Right-breast mammogram, medio-lateral oblique. 37-year-old patient.
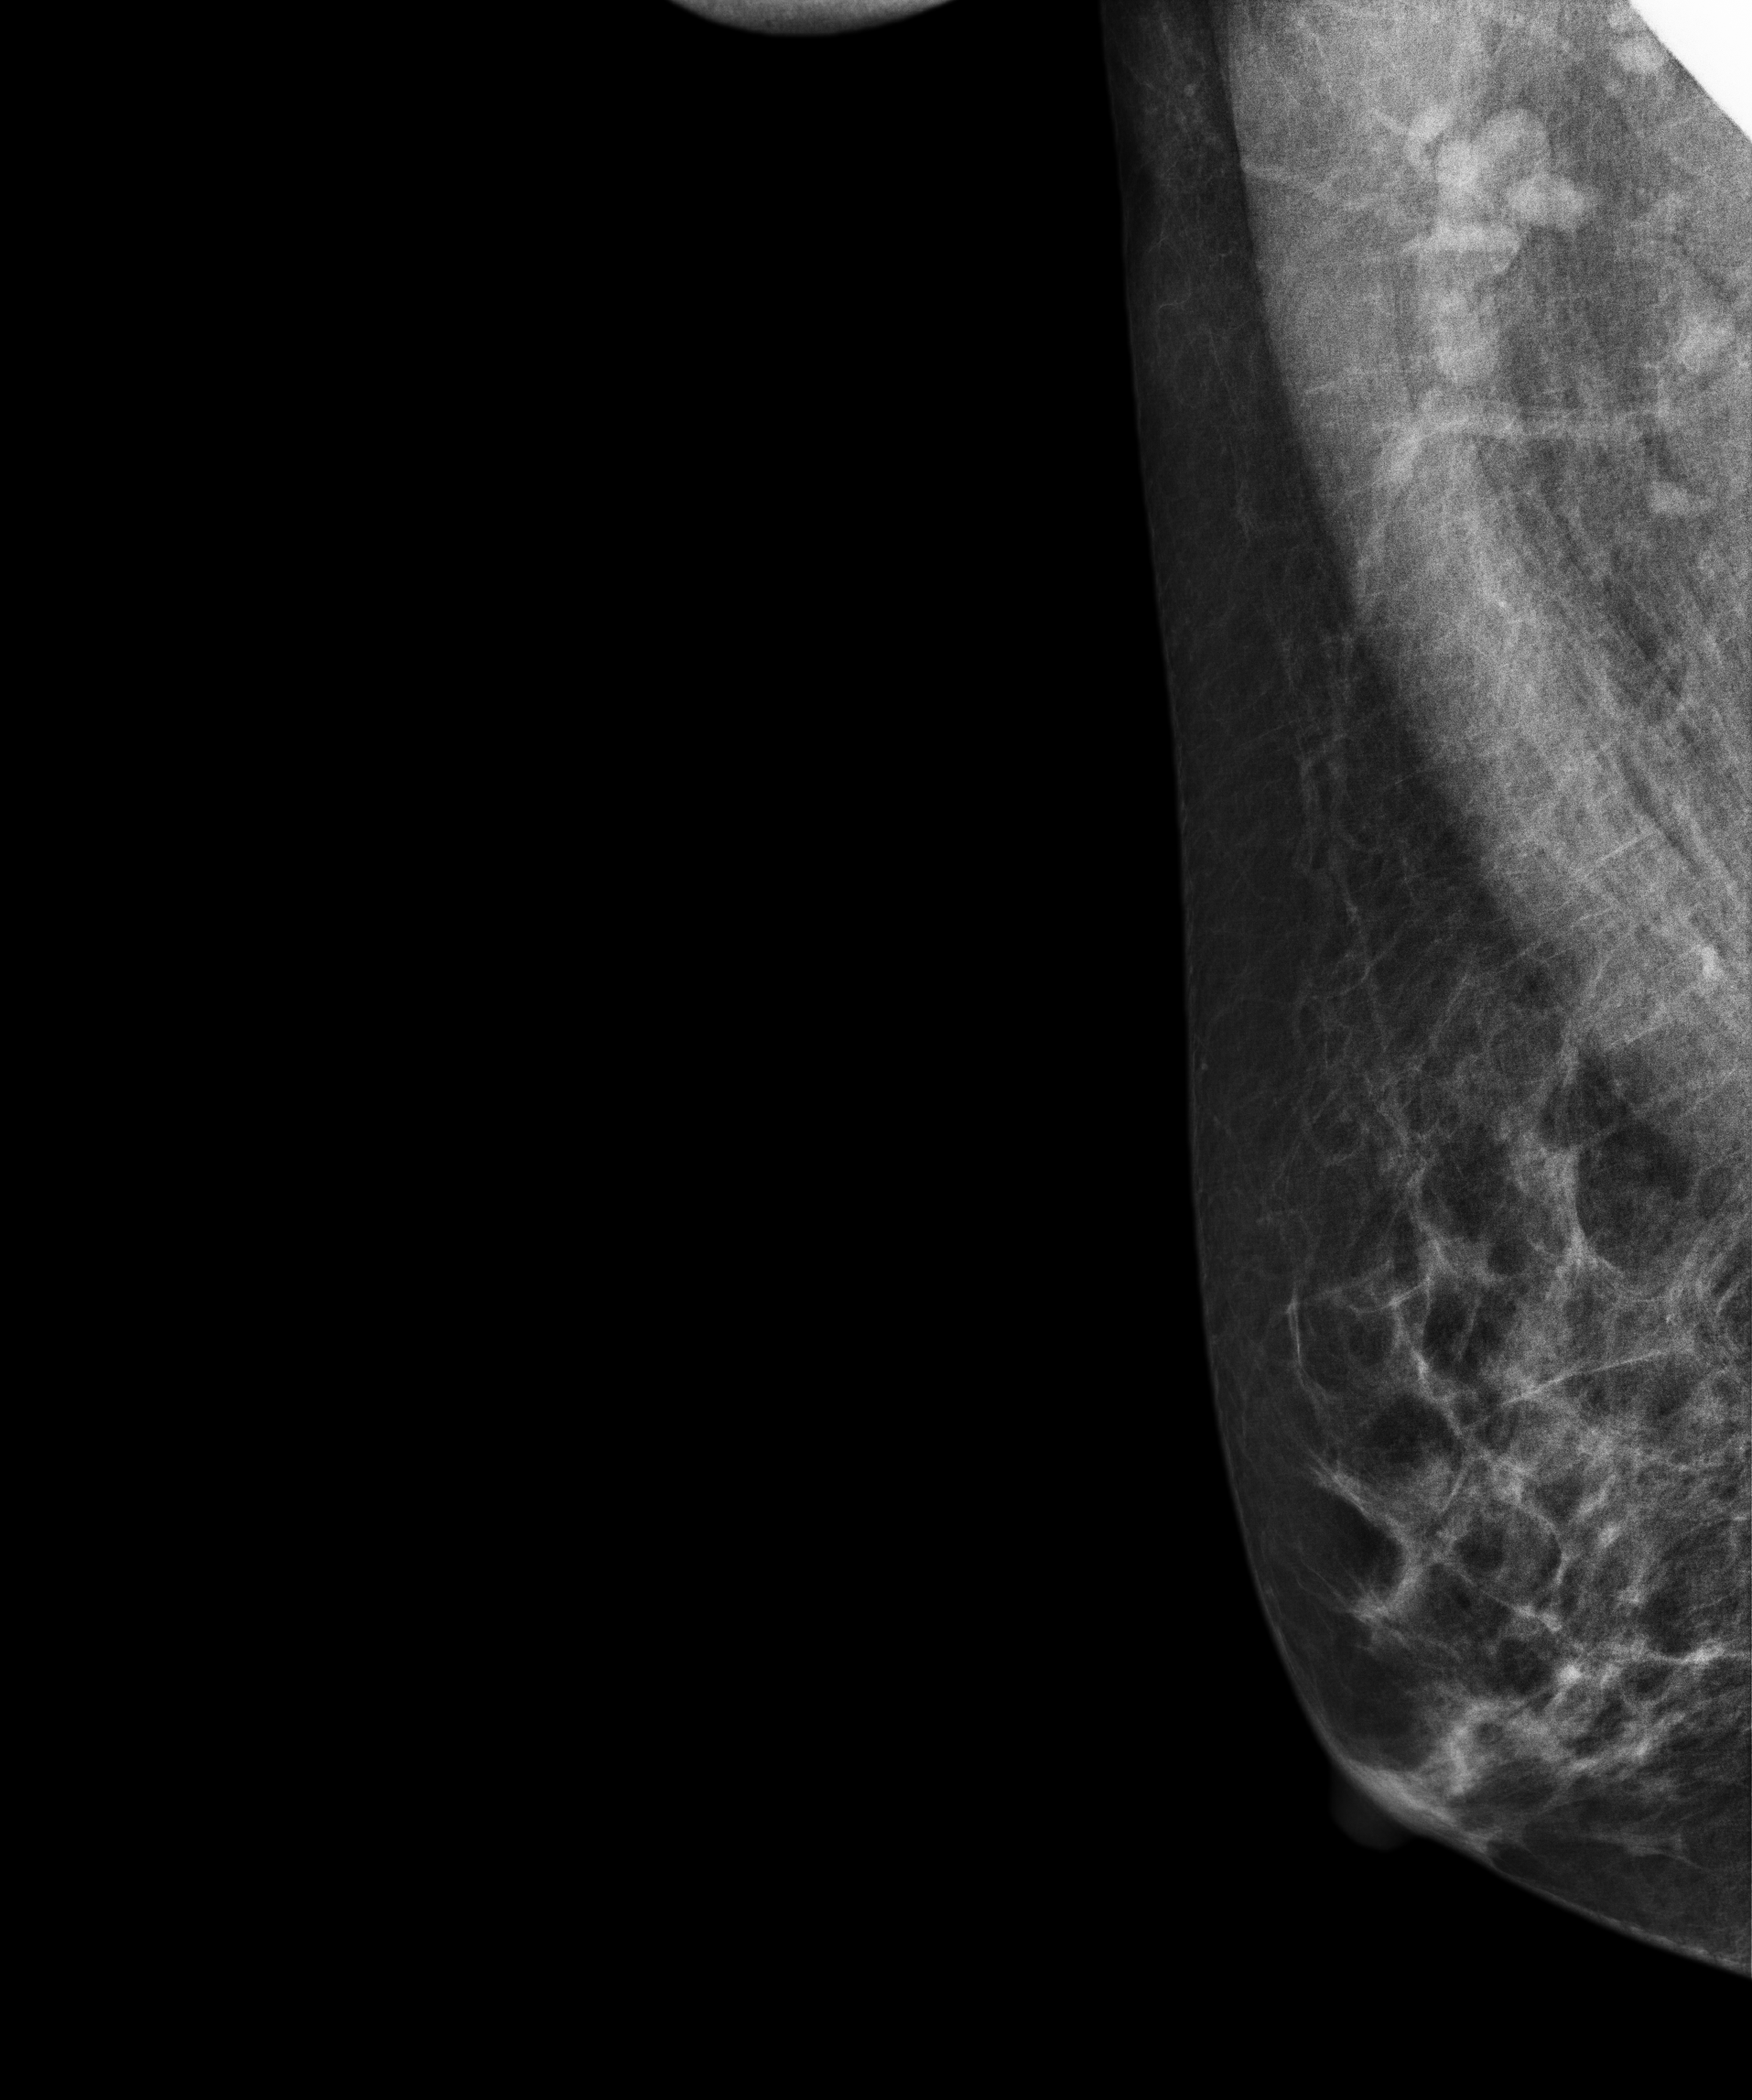
Contralateral breast — no documented abnormality on this side.